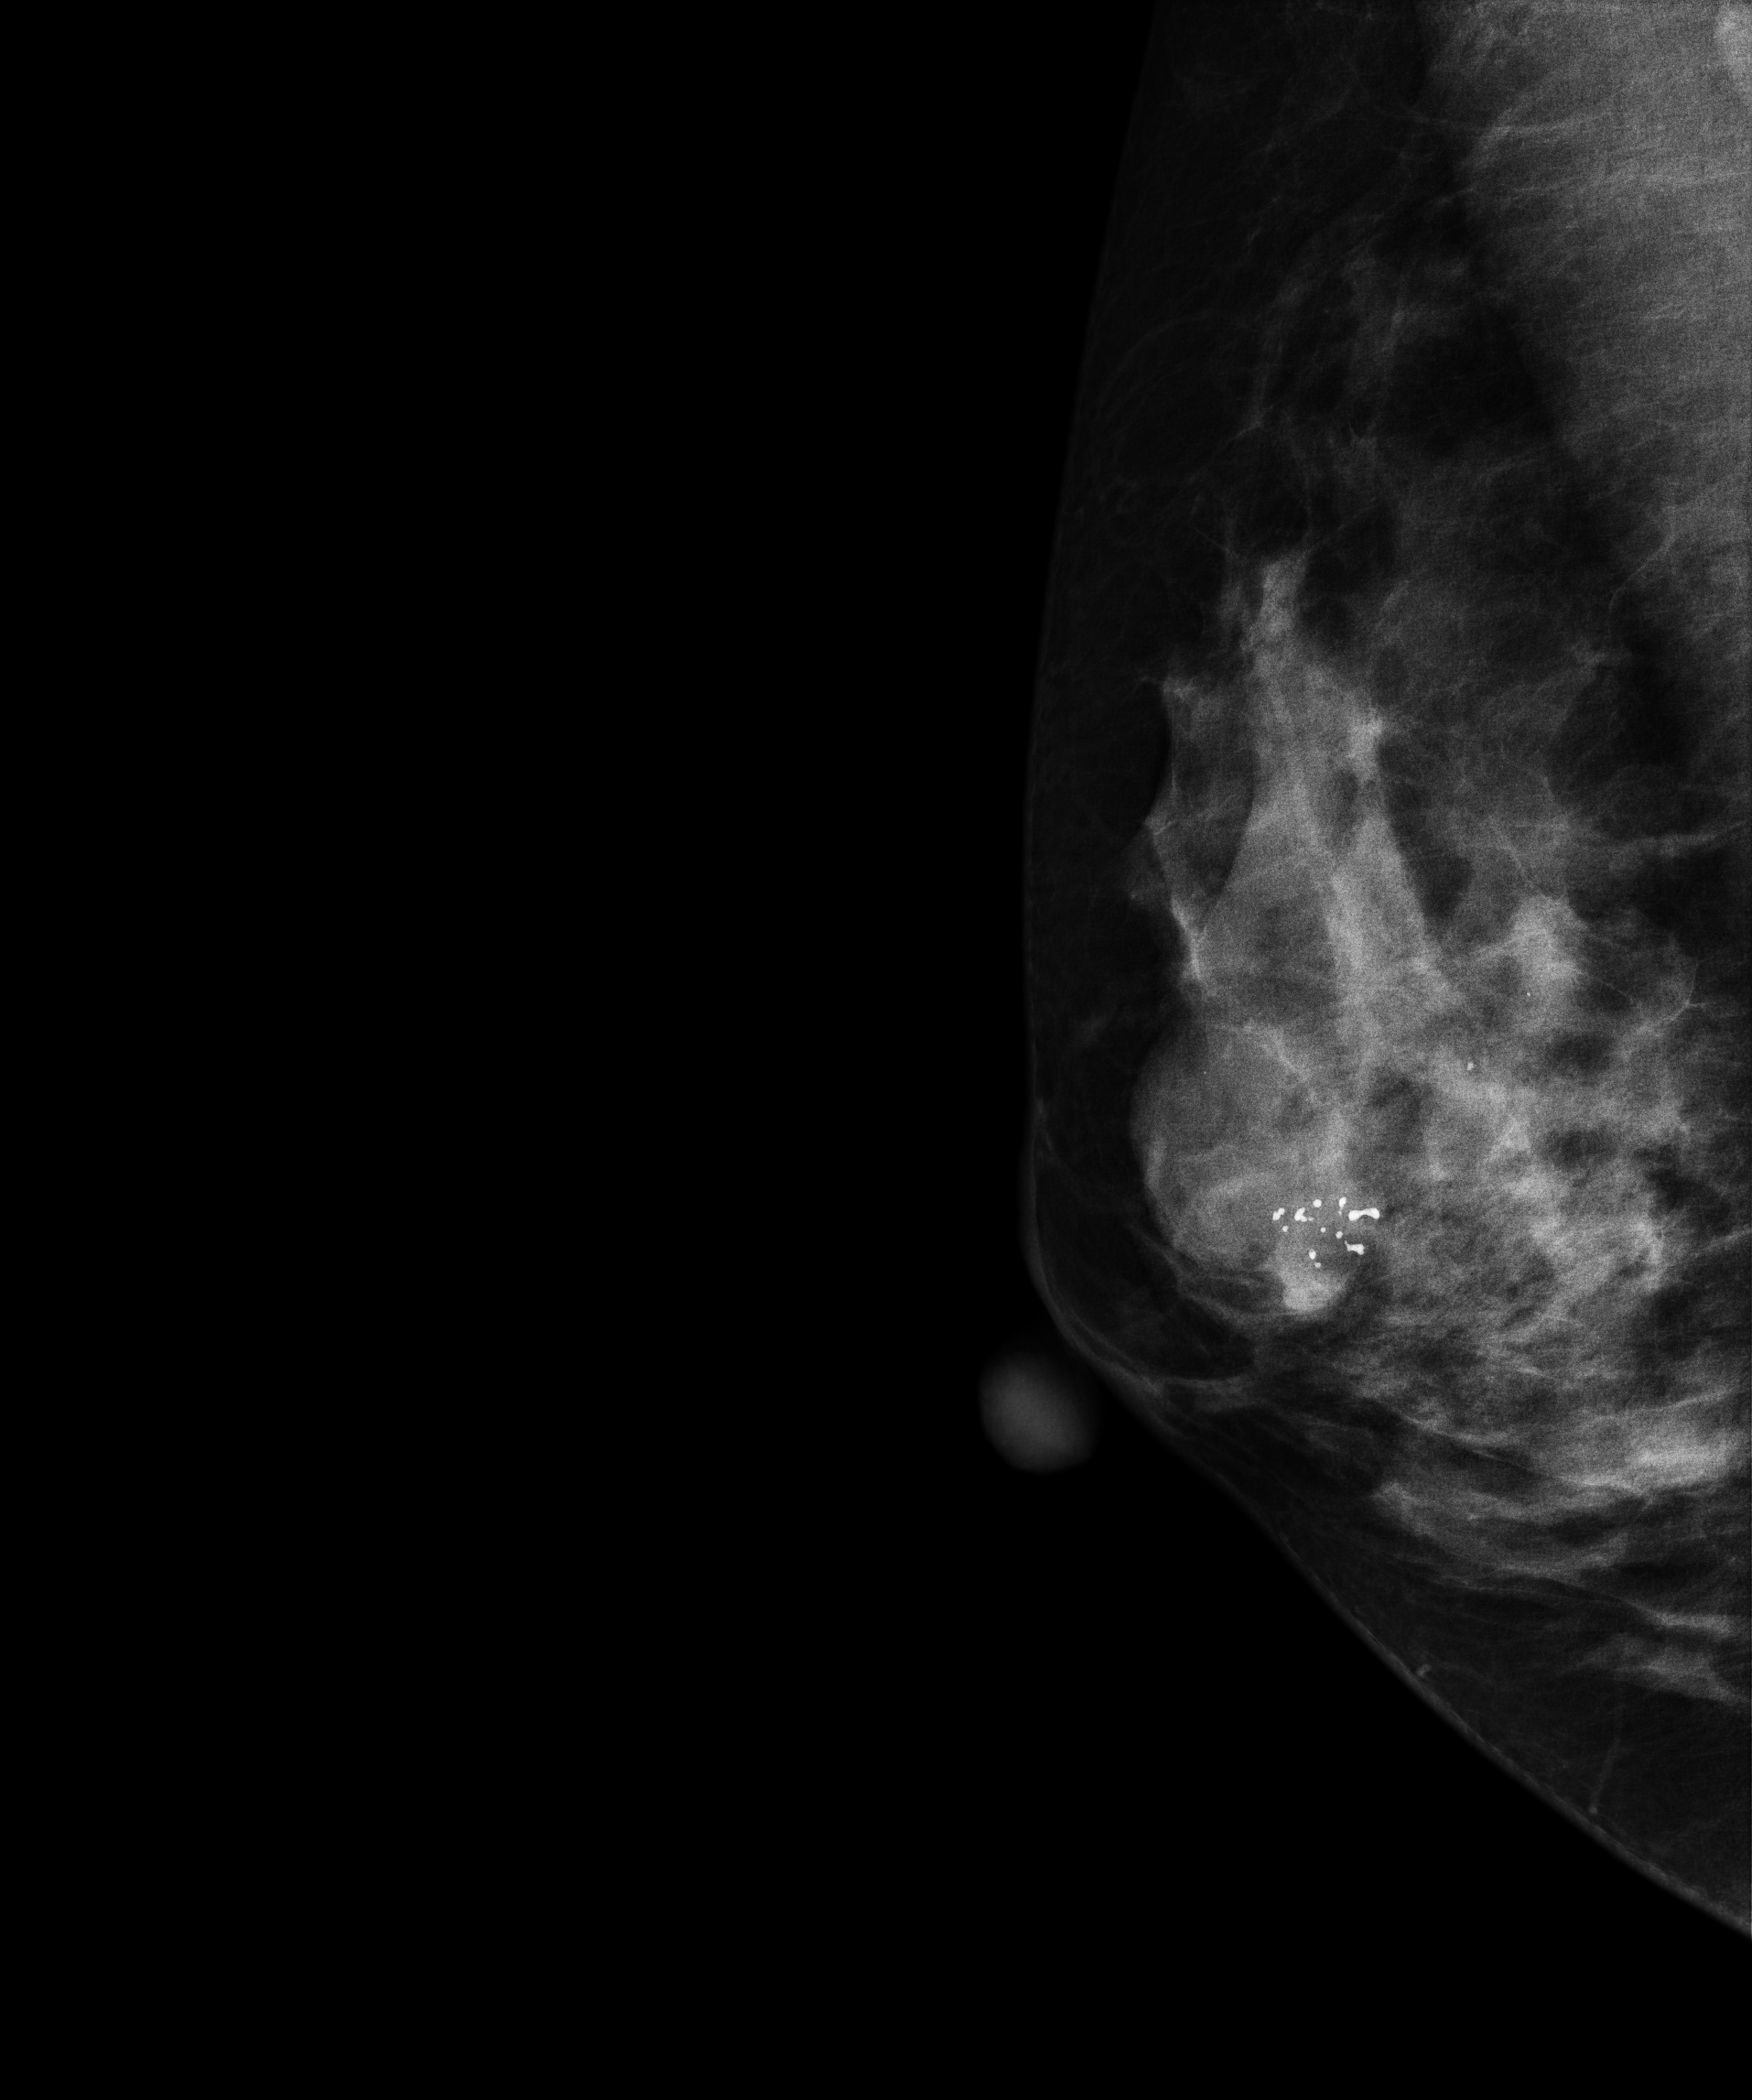
Right-breast mammogram, MLO. 40-year-old patient.
This breast has a mass and calcifications, pathology-confirmed benign.